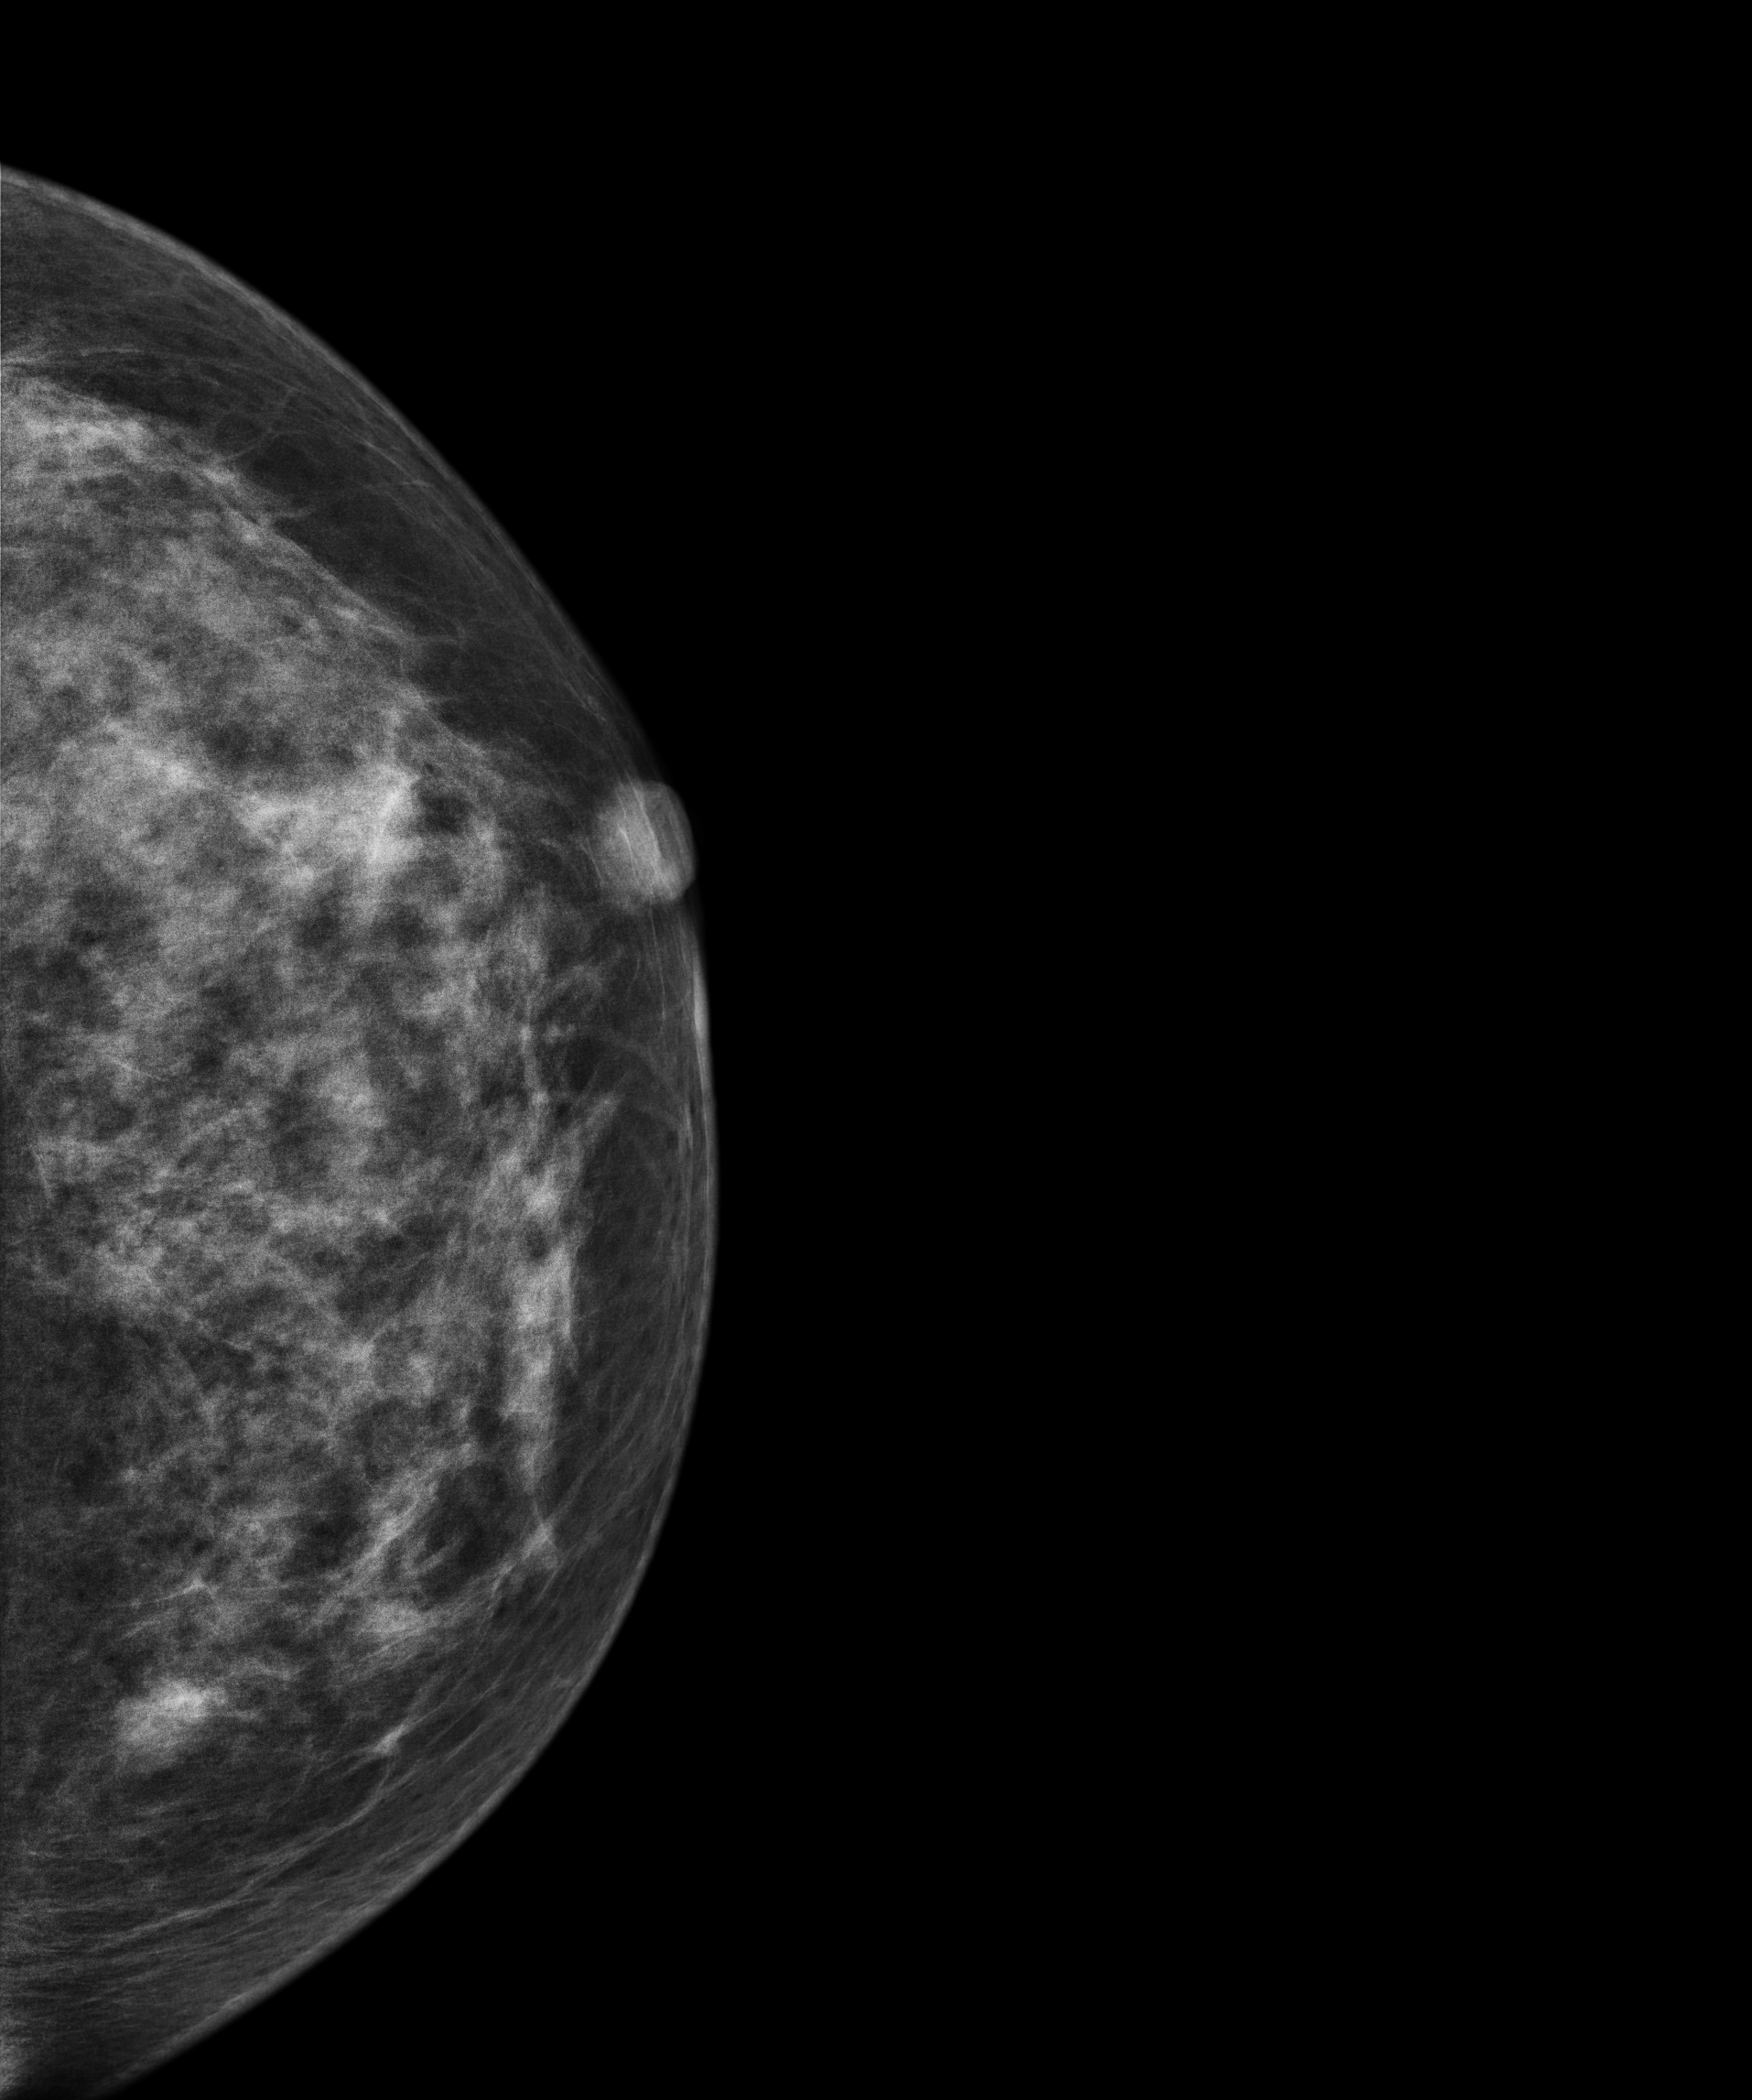
Left-breast mammogram, CC. Patient age 48.
This breast has a mass, biopsy-proven benign.